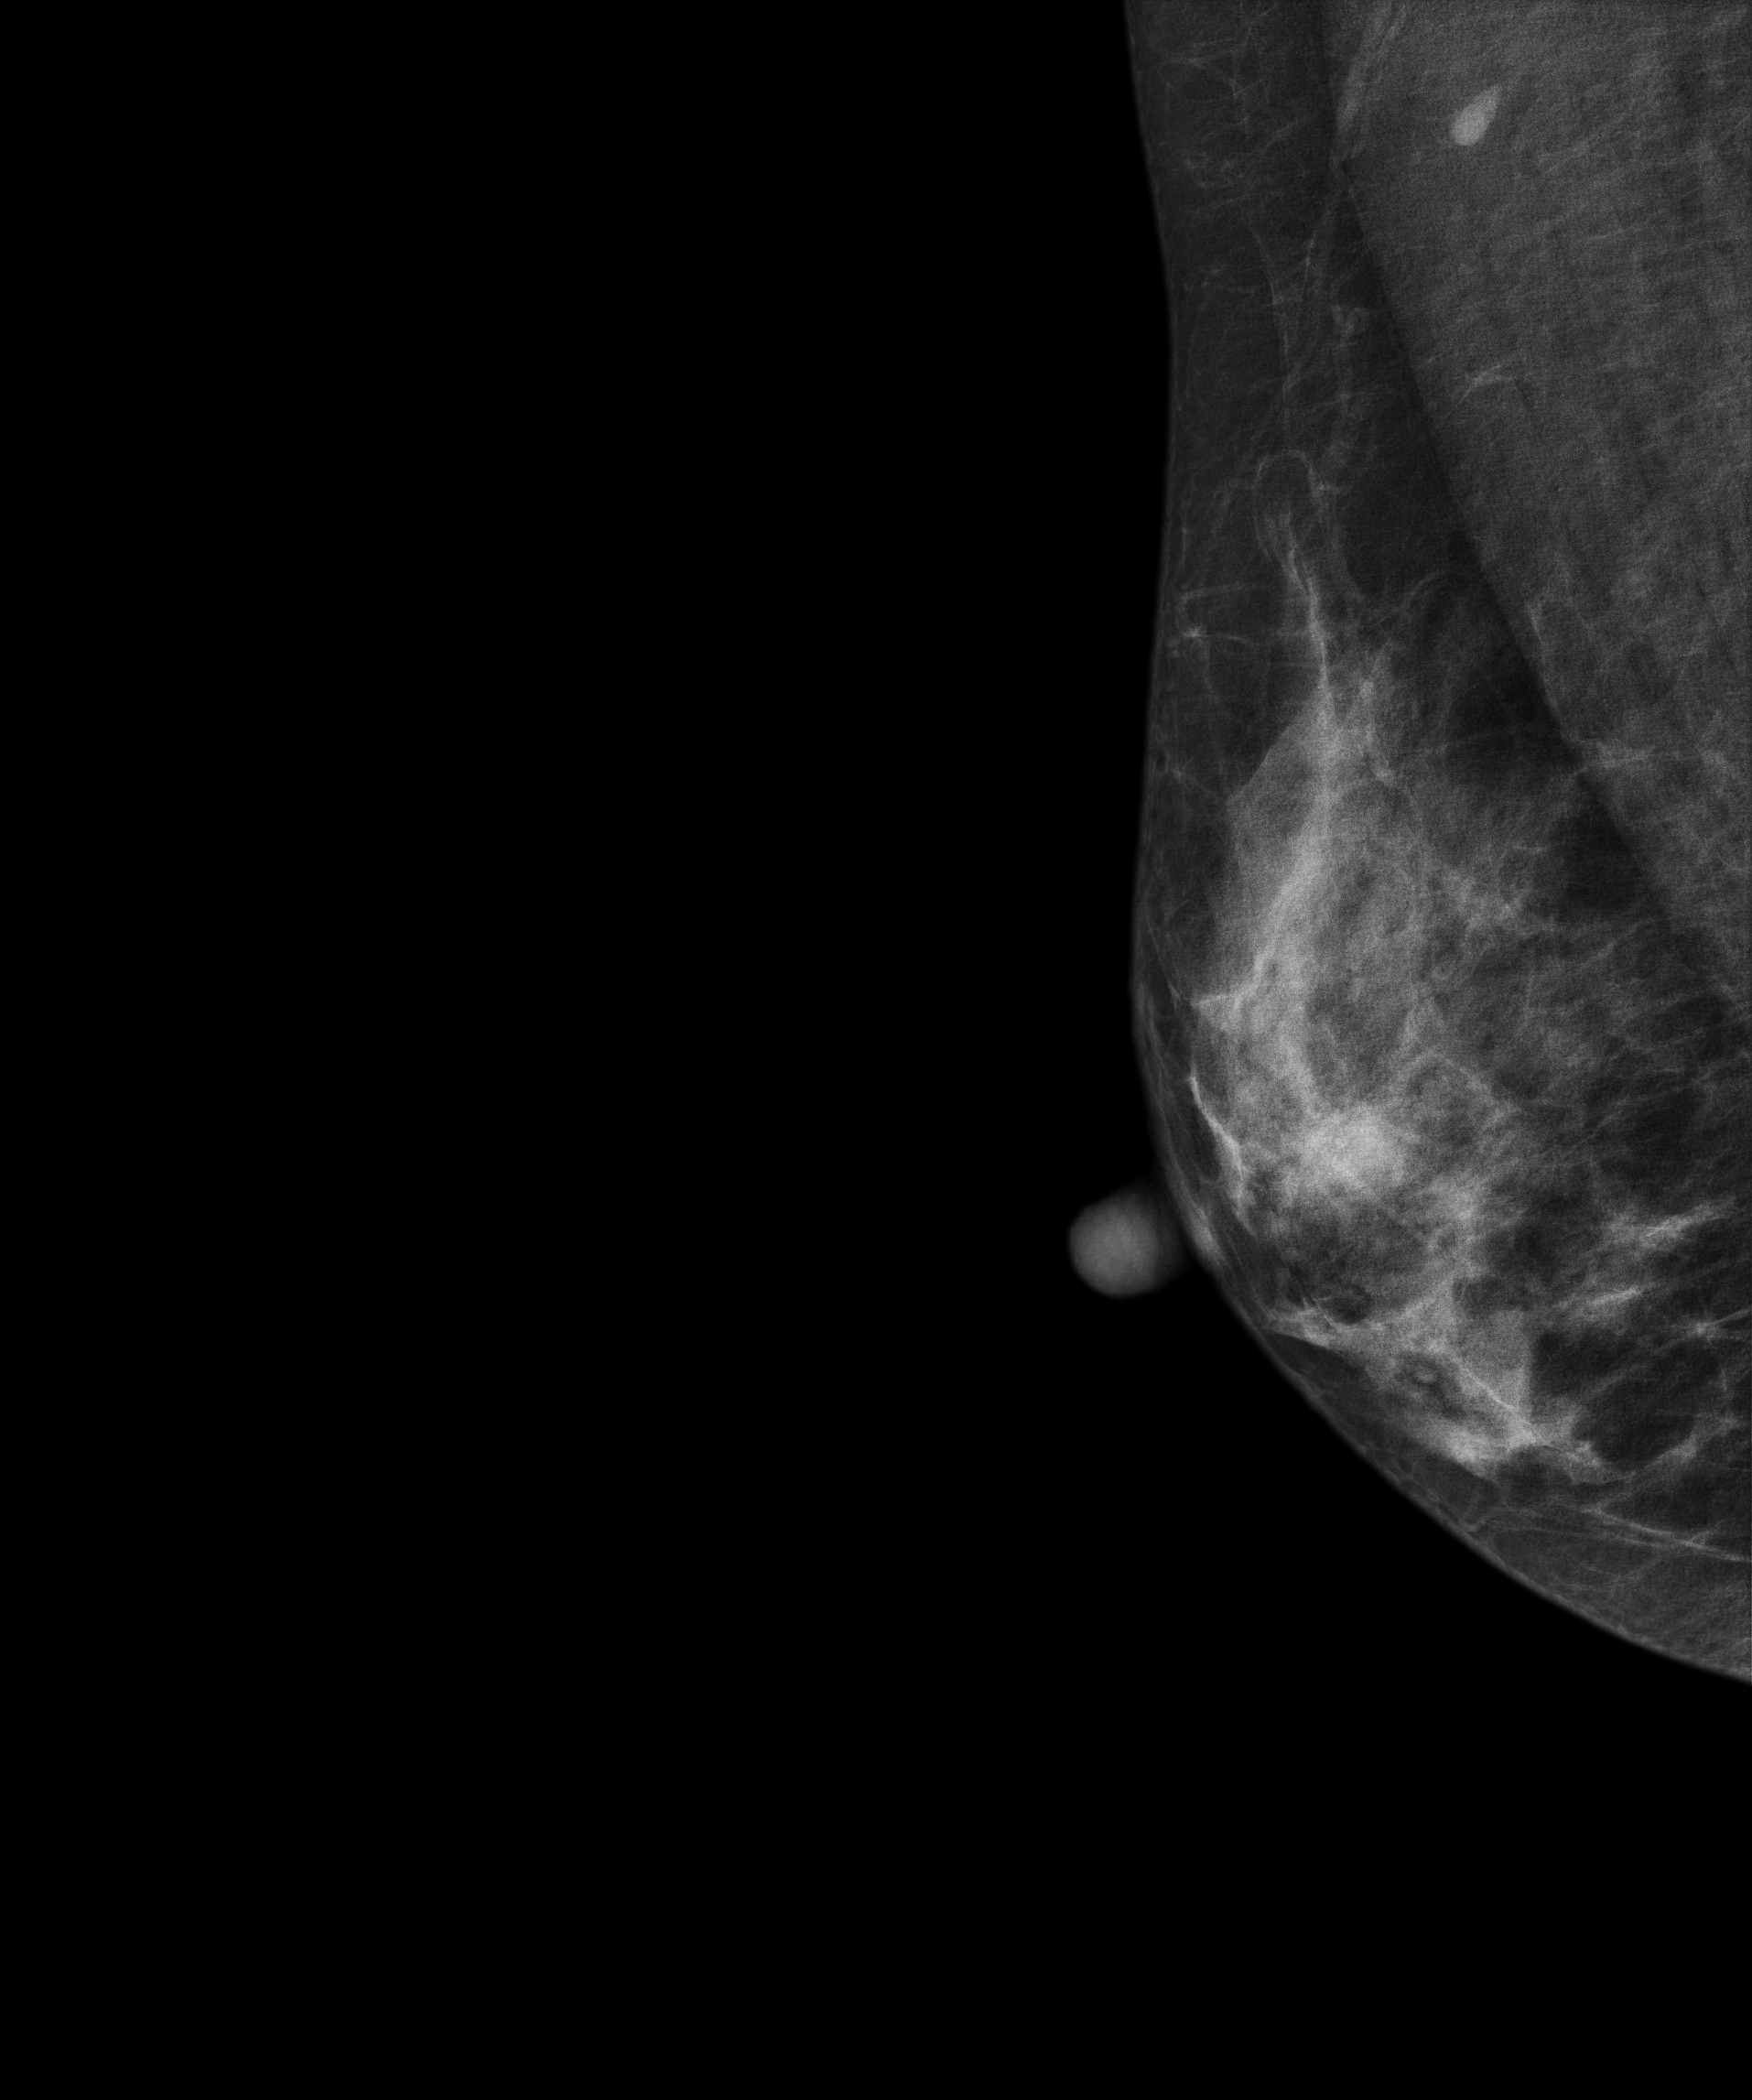
Right-breast mammogram, medio-lateral oblique. Patient age 46.
This breast has calcifications, biopsy-confirmed benign.